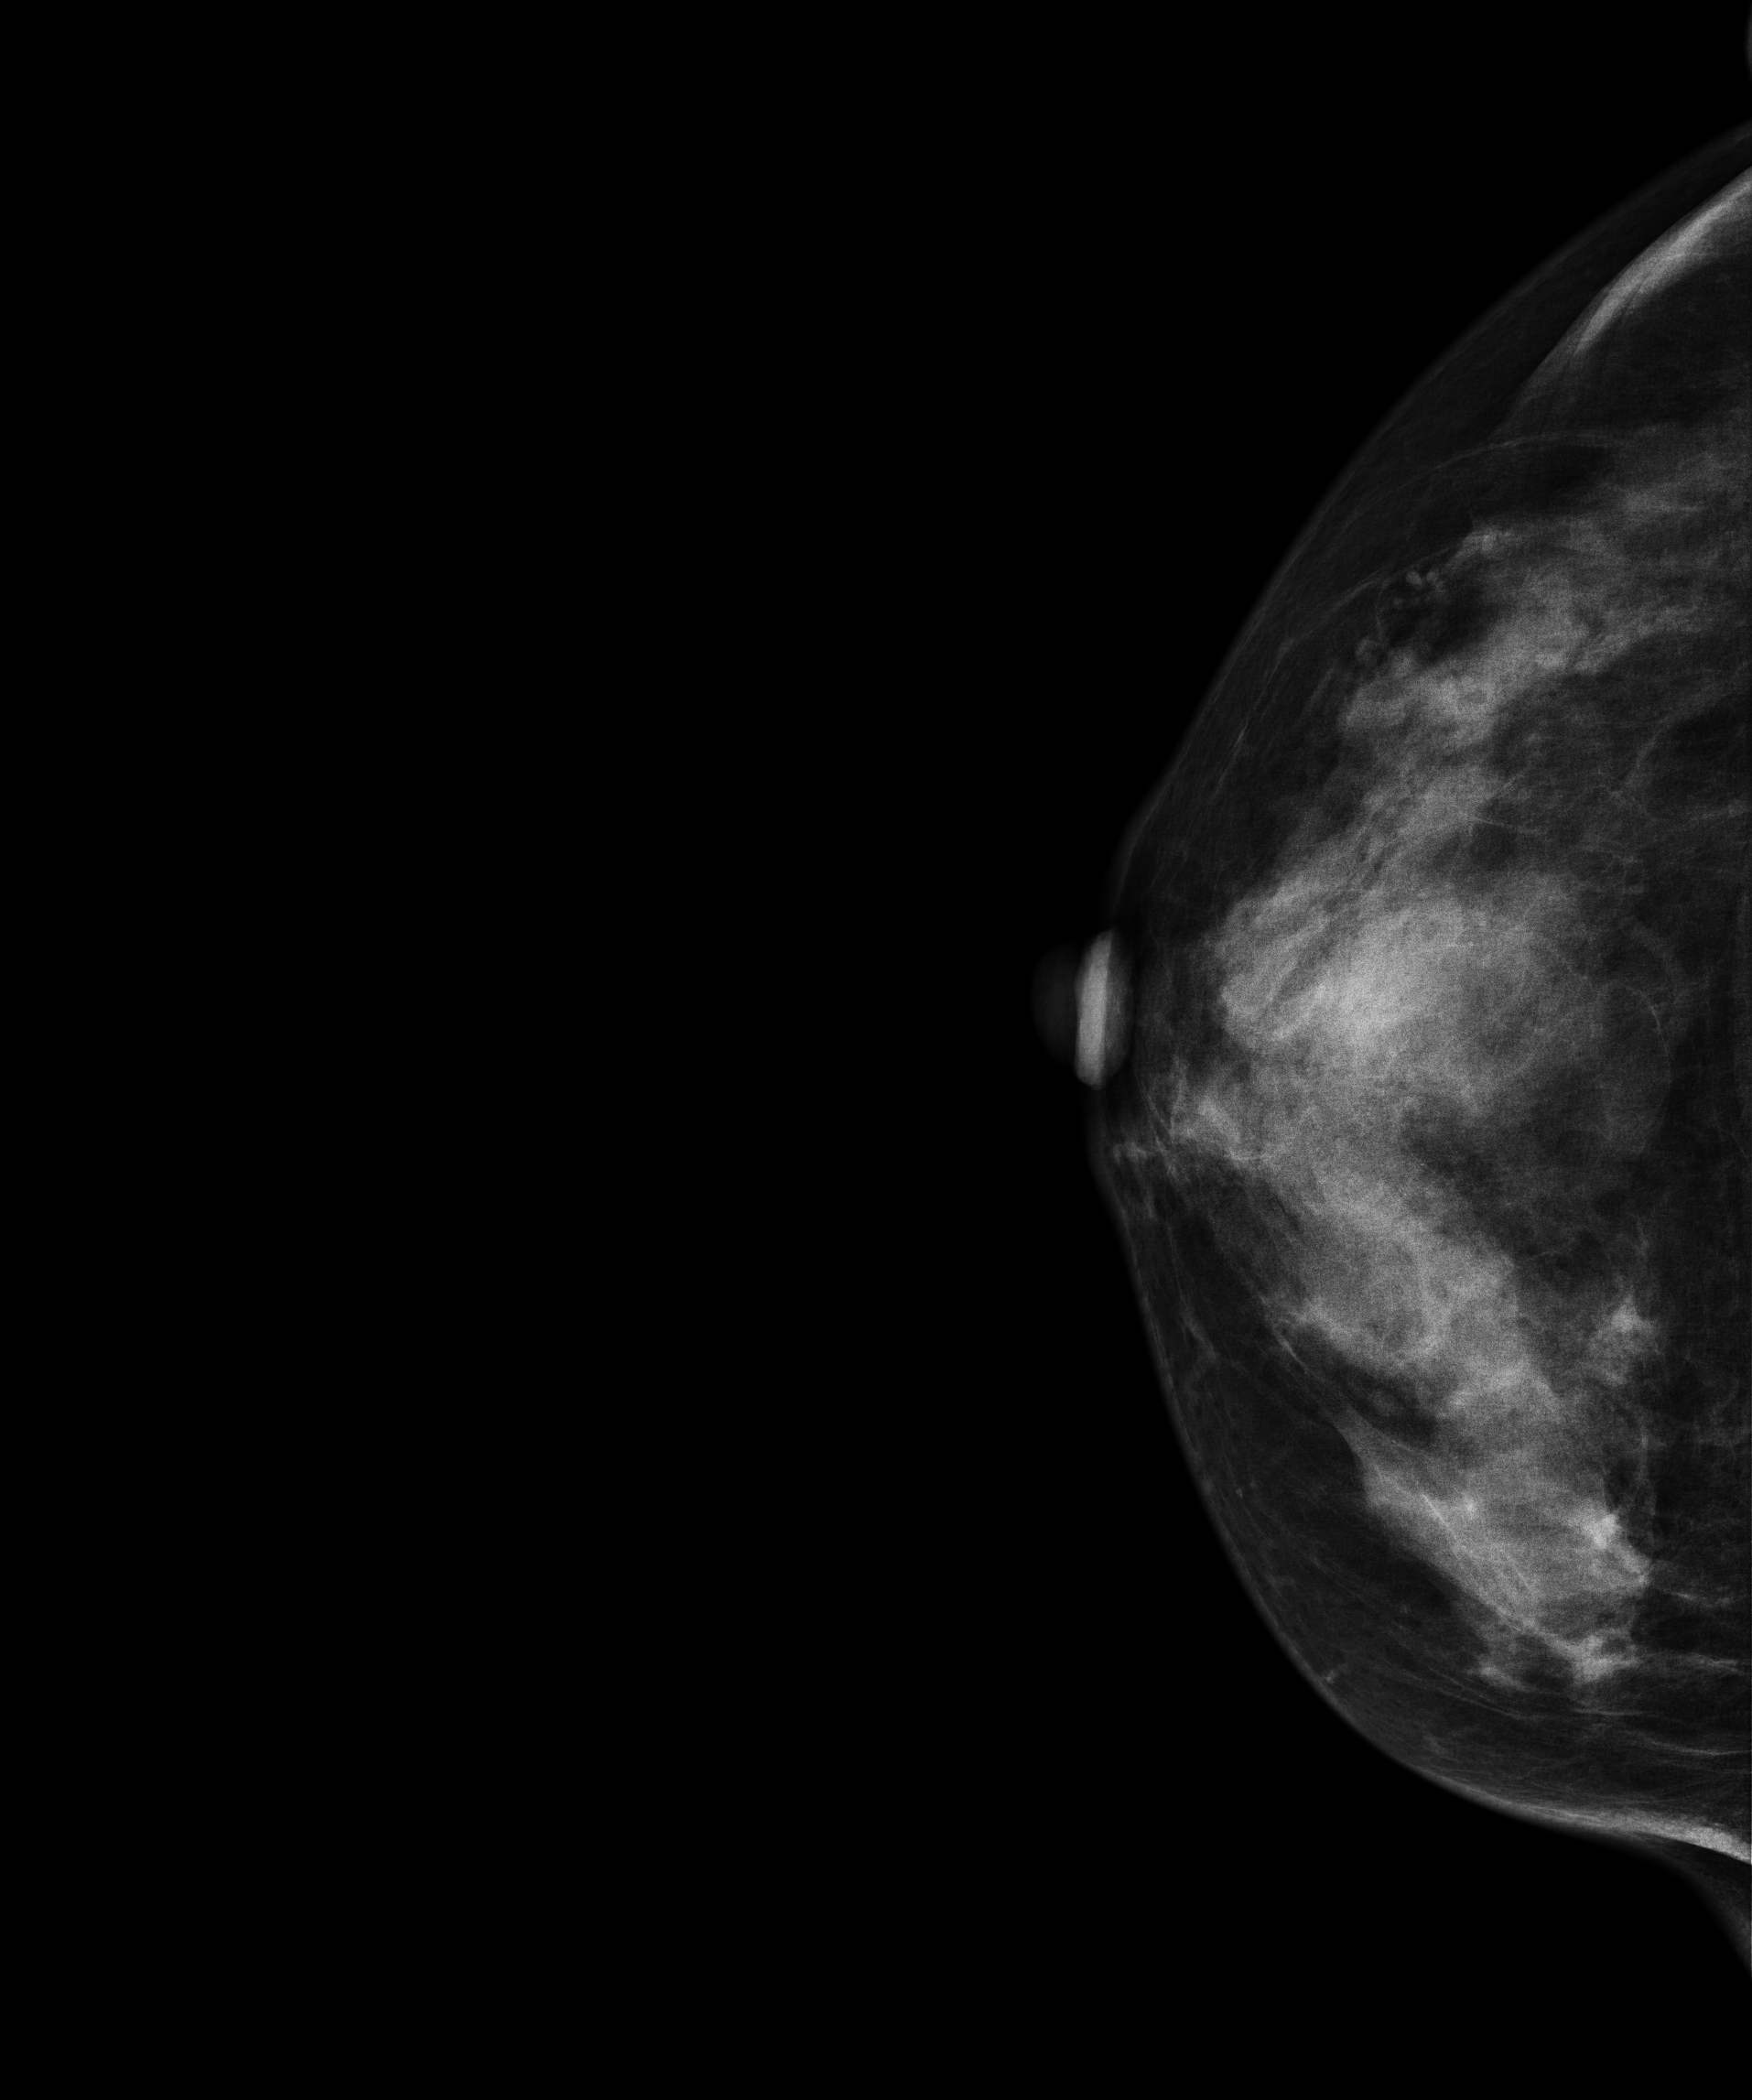
Right-breast mammogram, cranio-caudal. 55 y/o patient.
This breast has a mass, biopsy-proven benign.